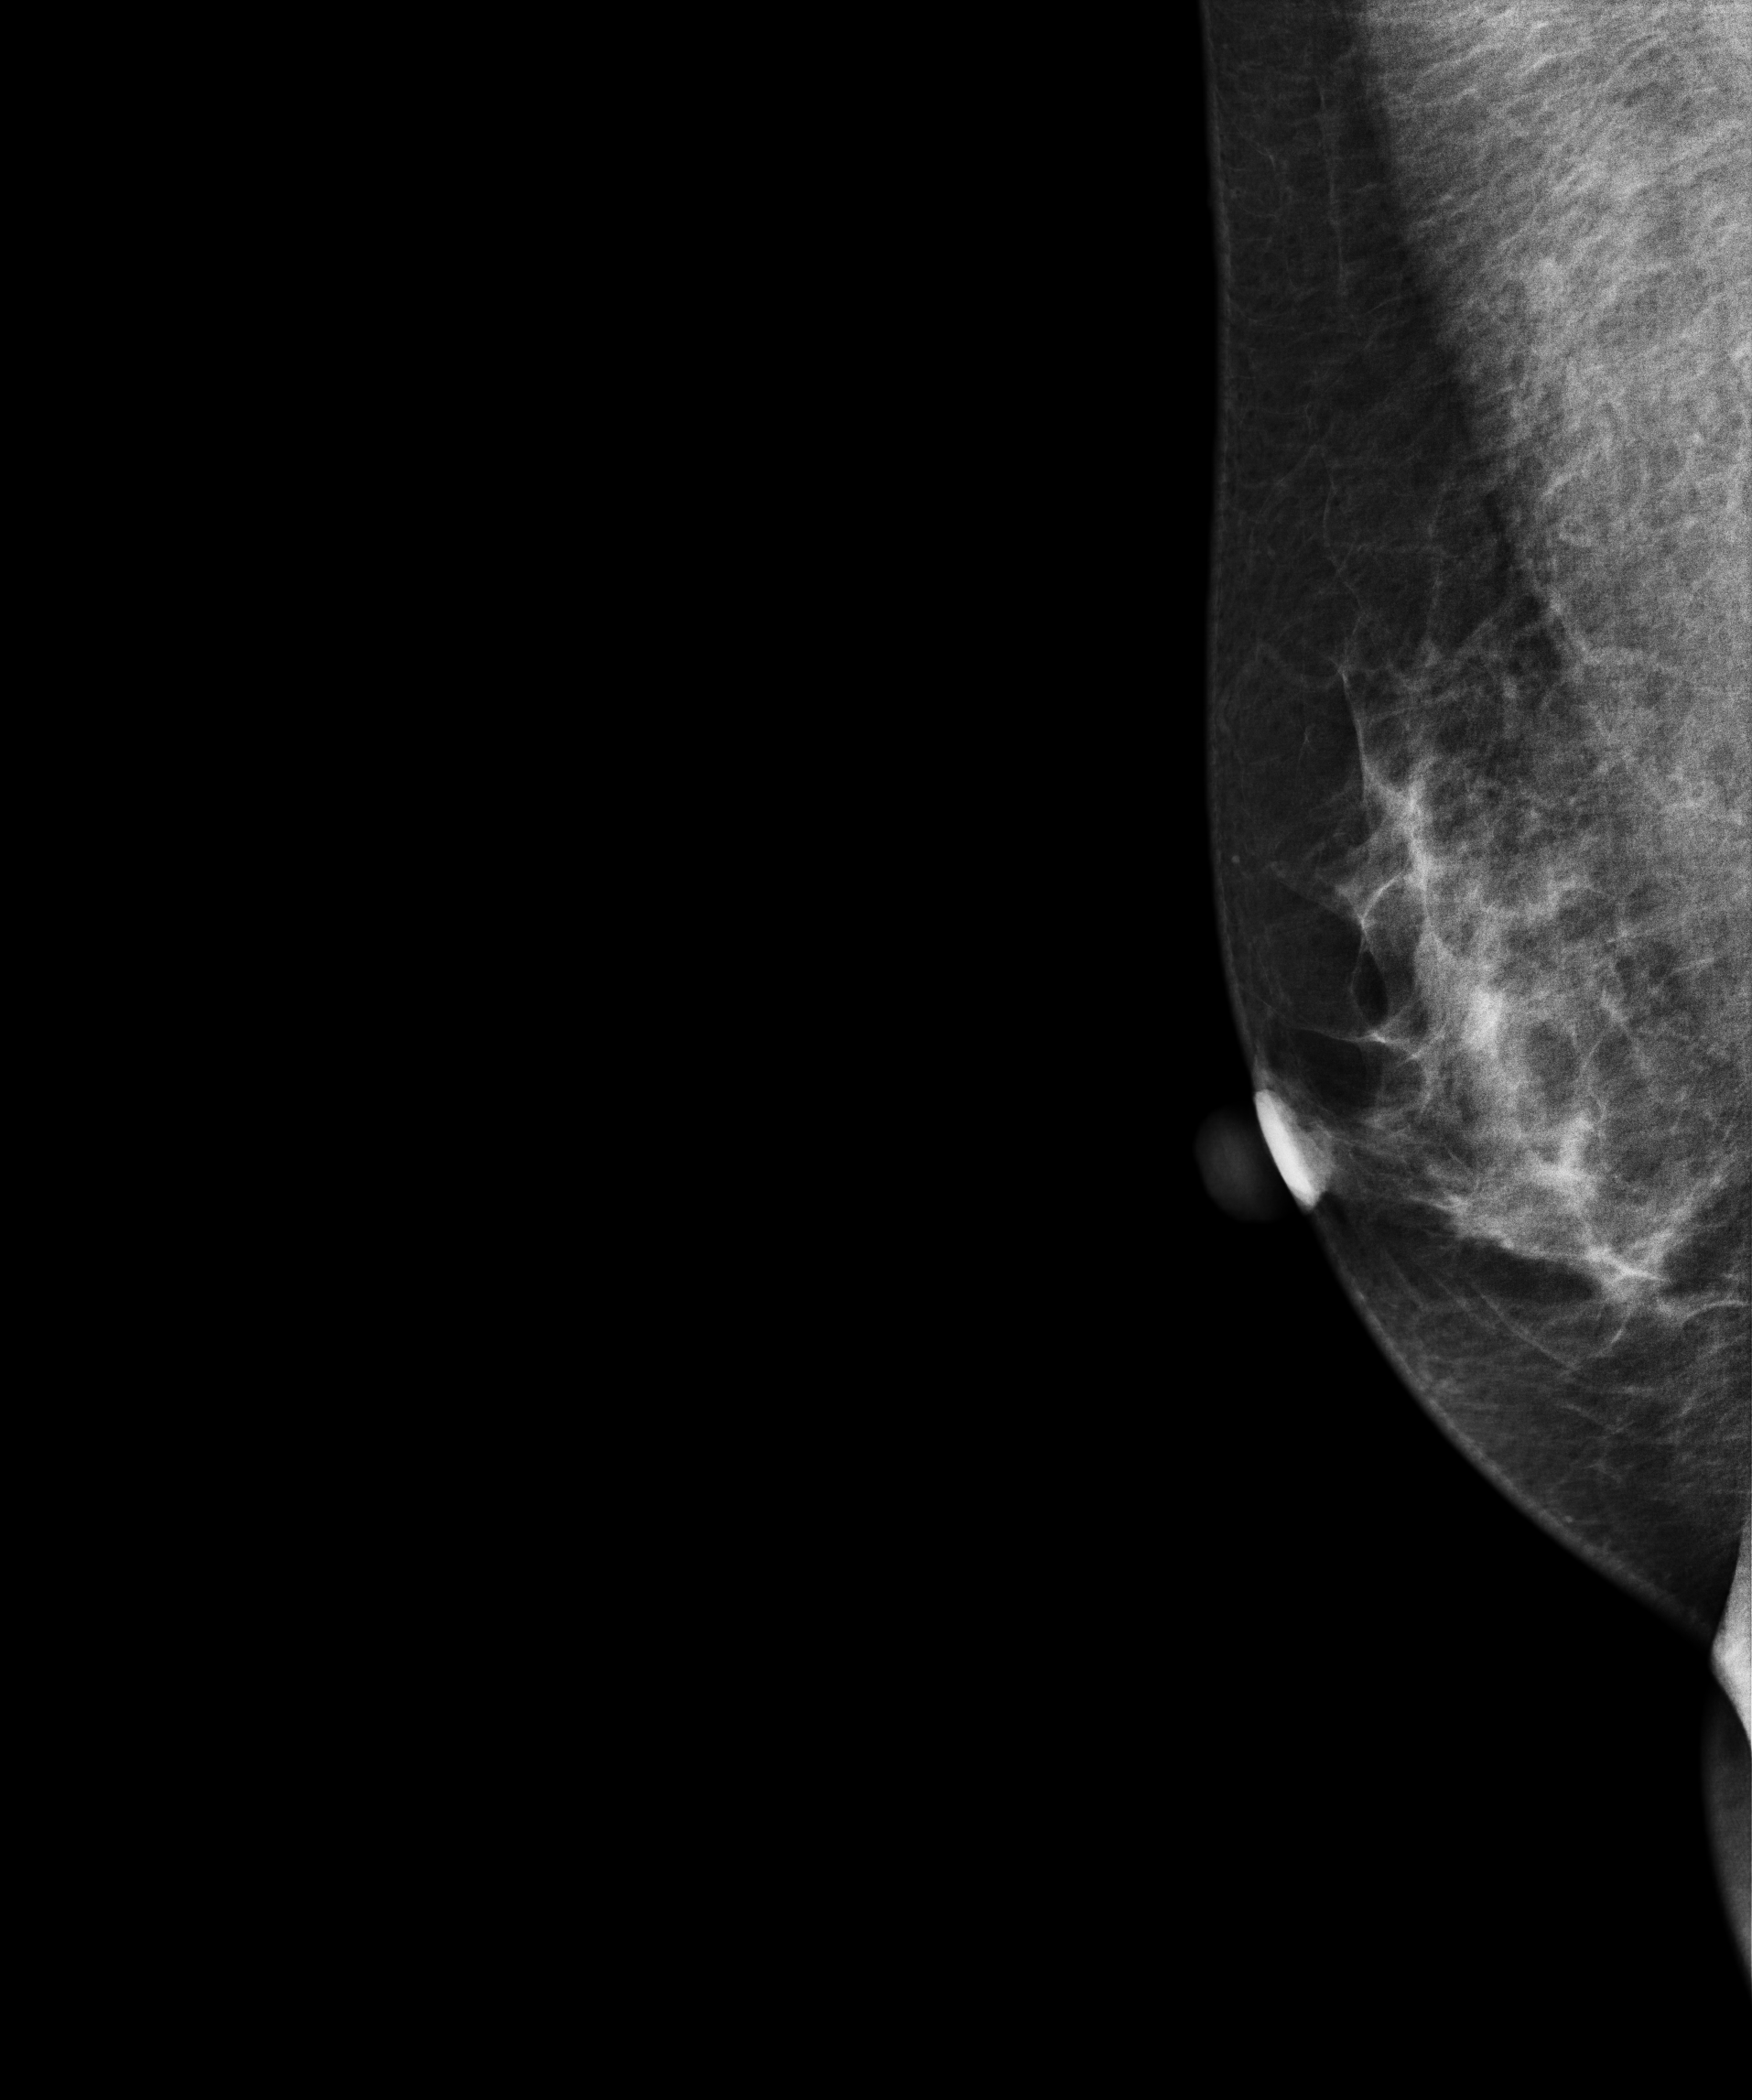
Right-breast mammogram, medio-lateral oblique. 43 y/o patient.
Contralateral breast — no documented abnormality on this side.